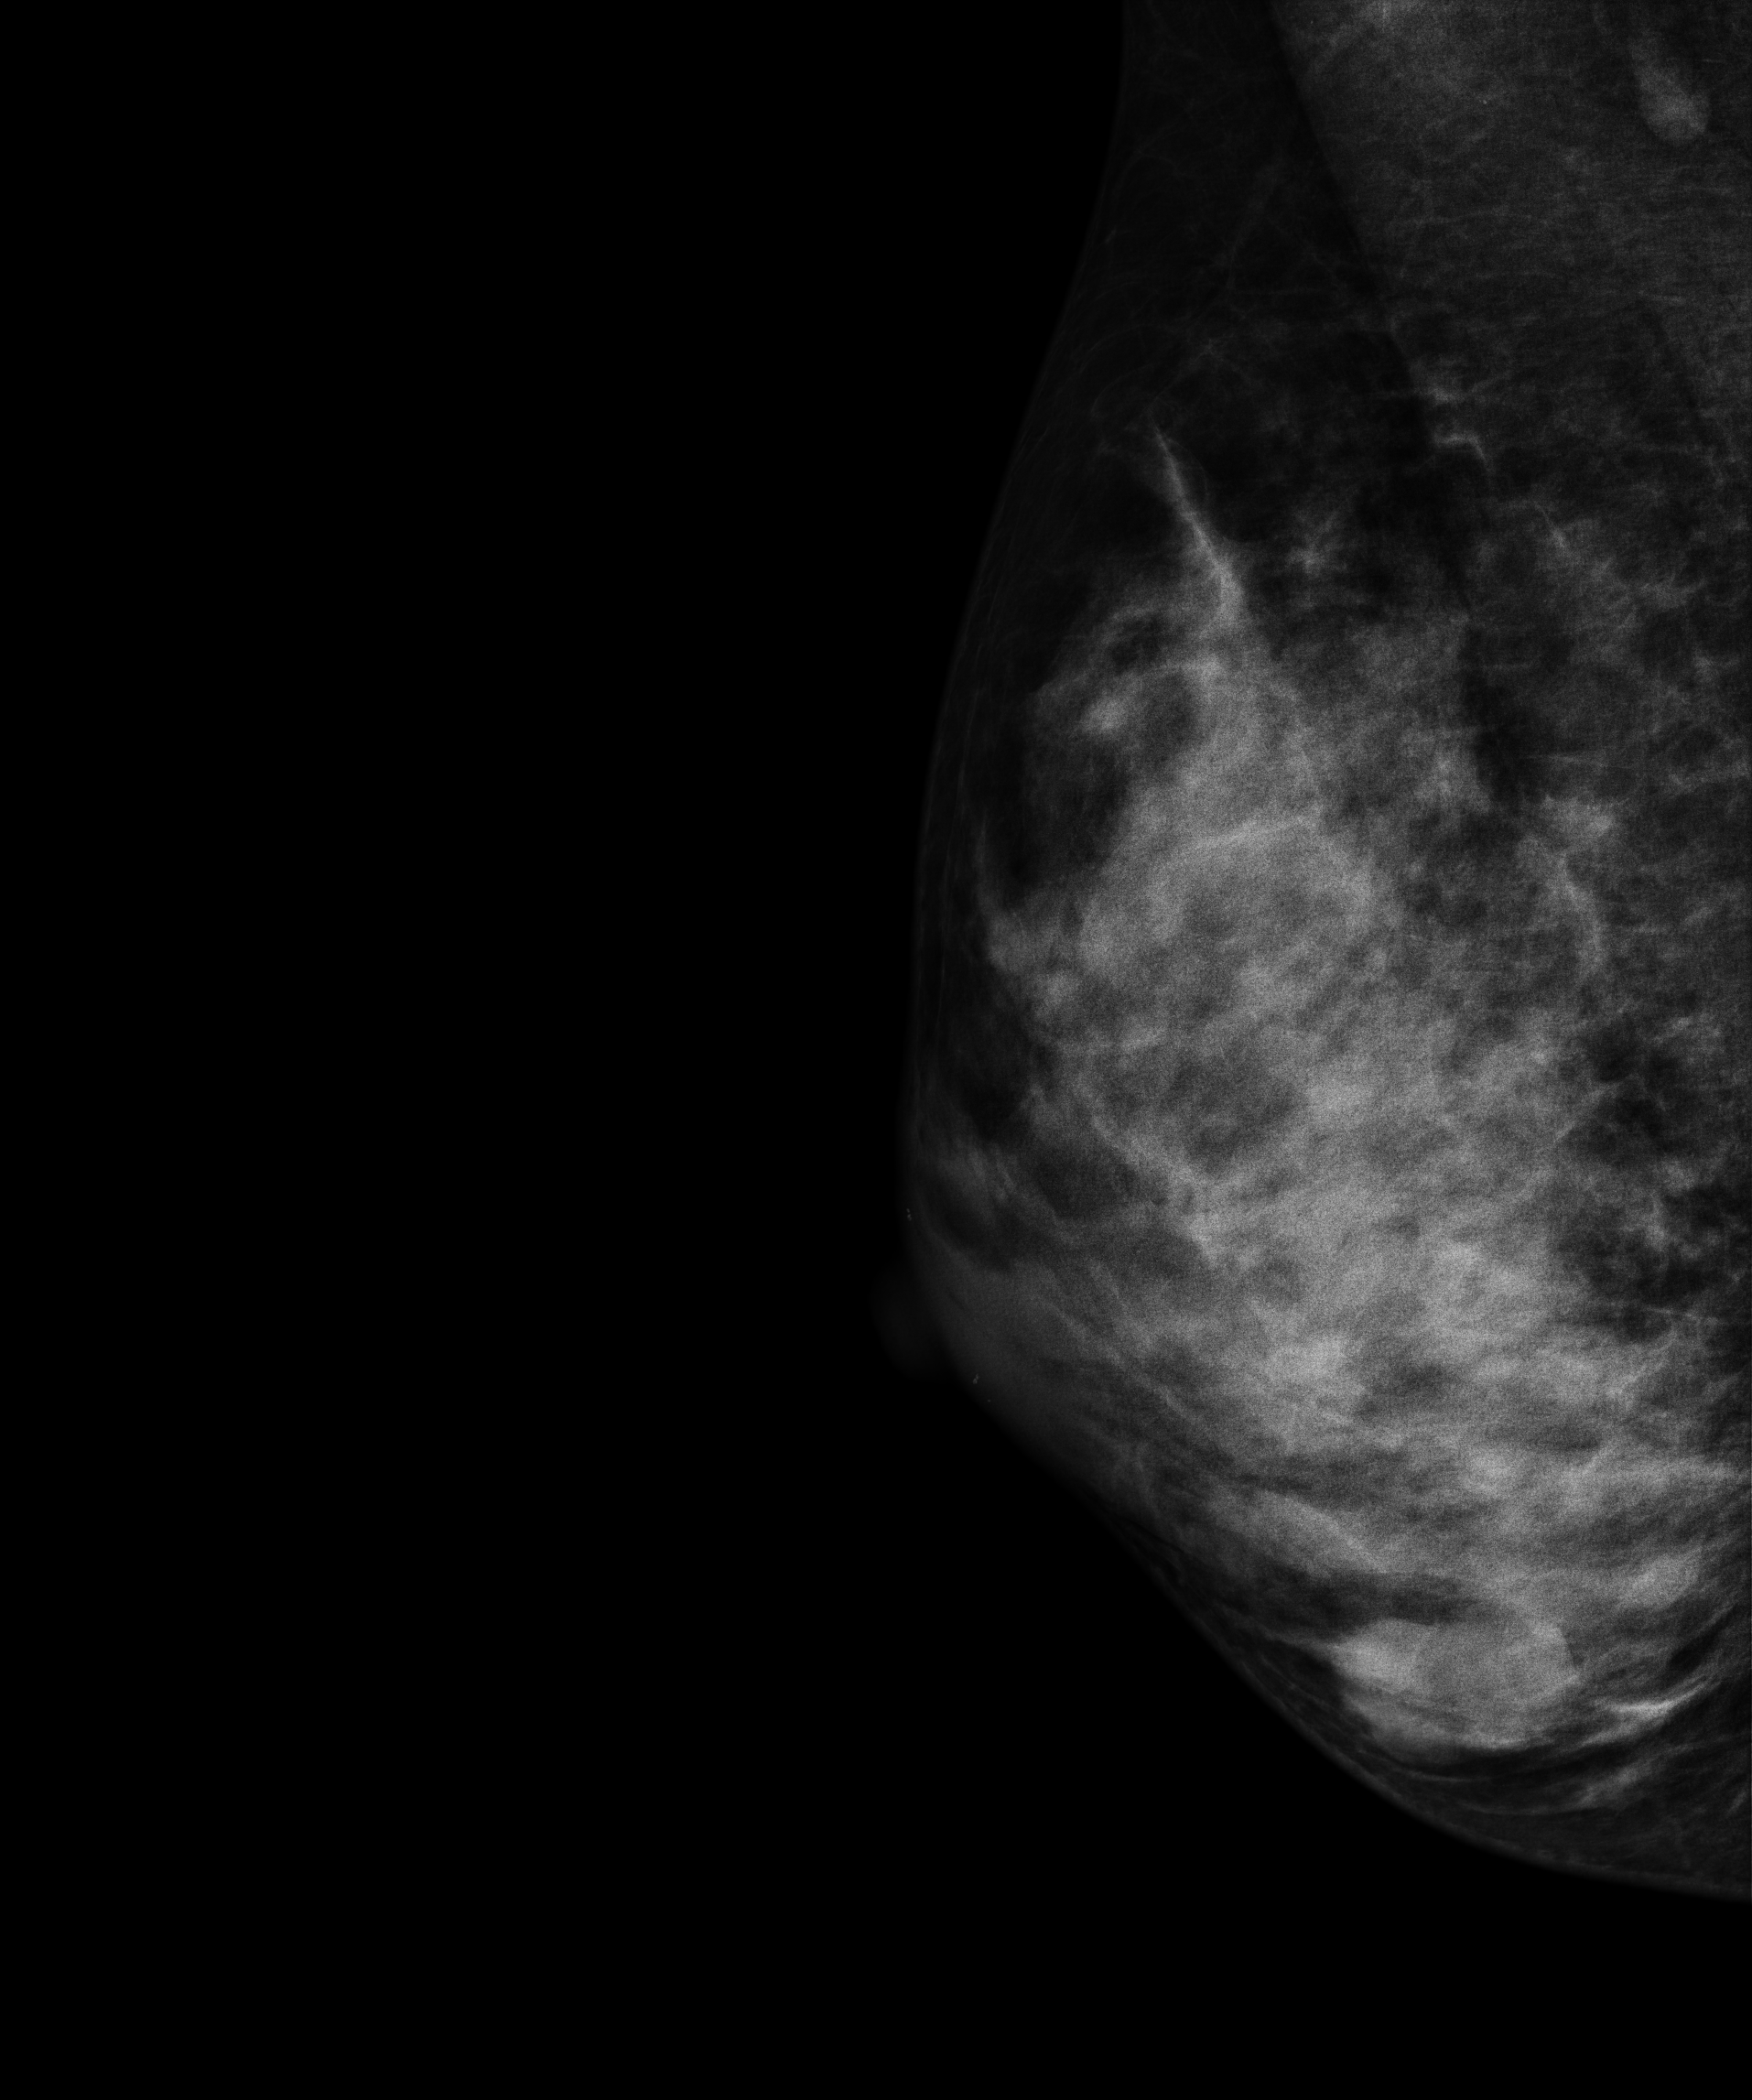
Digital mammography. Right breast, MLO projection. Patient age 29.
This breast has a mass, biopsy-proven benign.